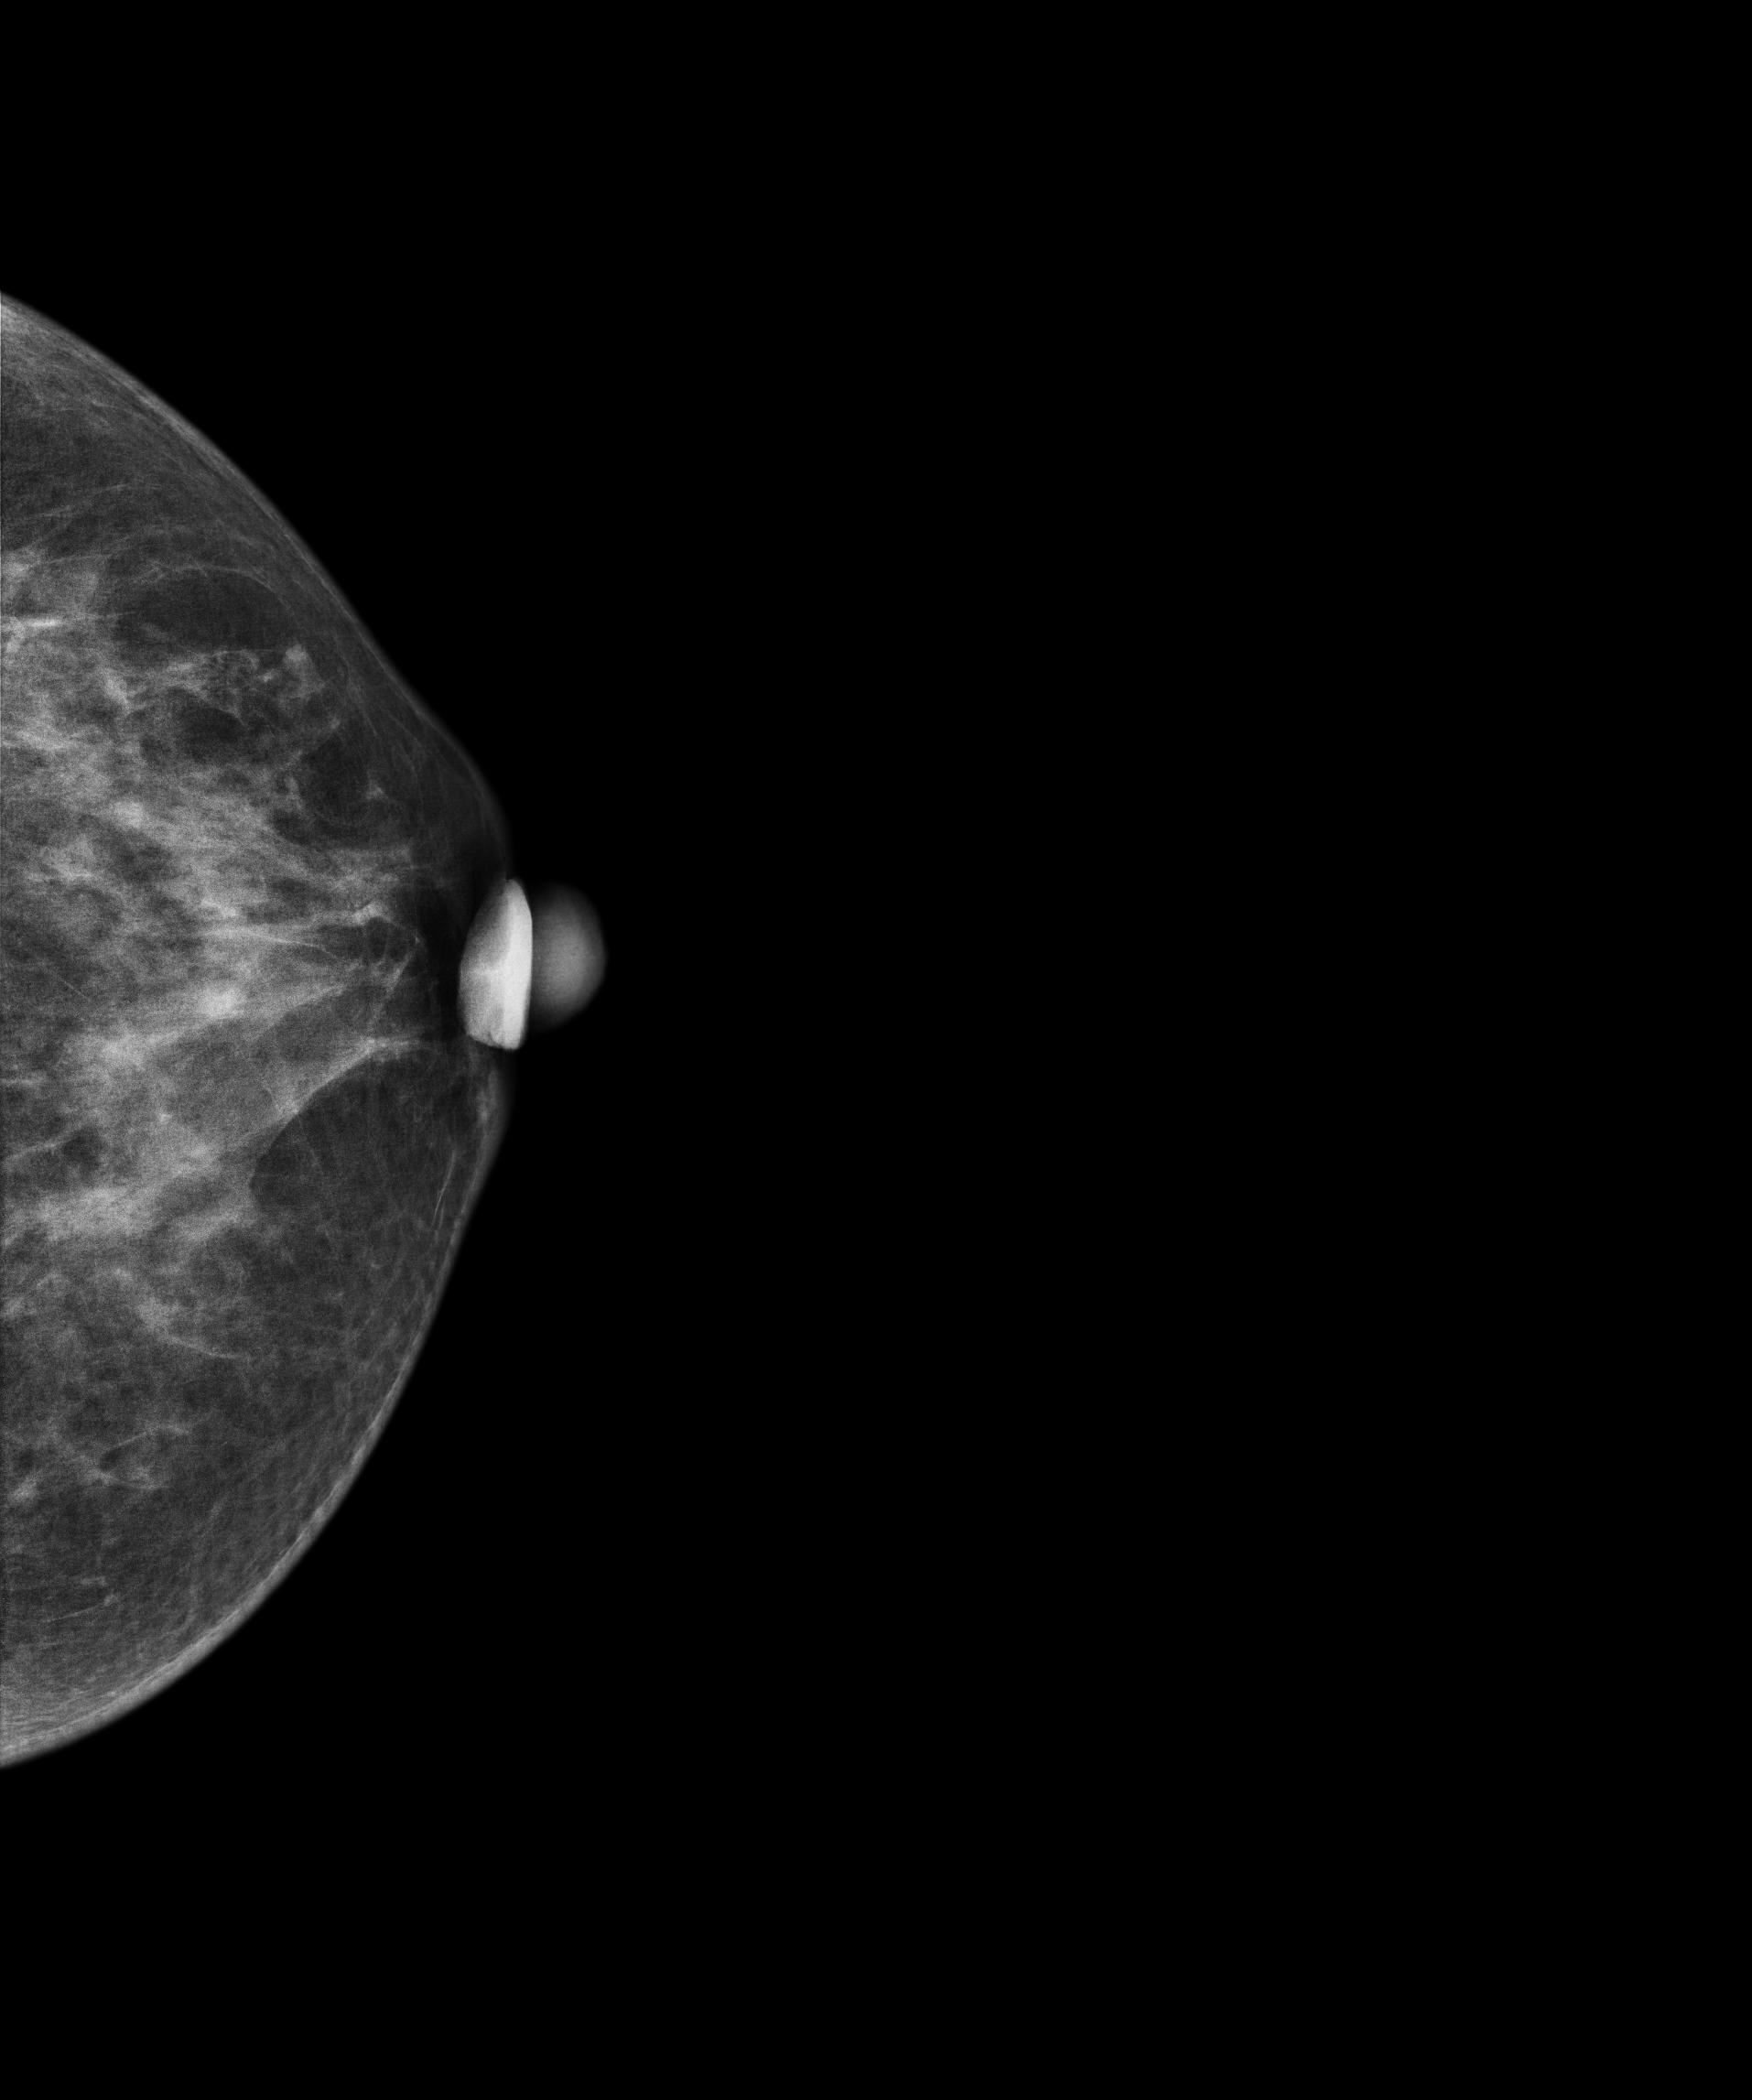
Cranio-caudal mammogram of the left breast. 44-year-old patient.
Contralateral breast — no documented abnormality on this side.